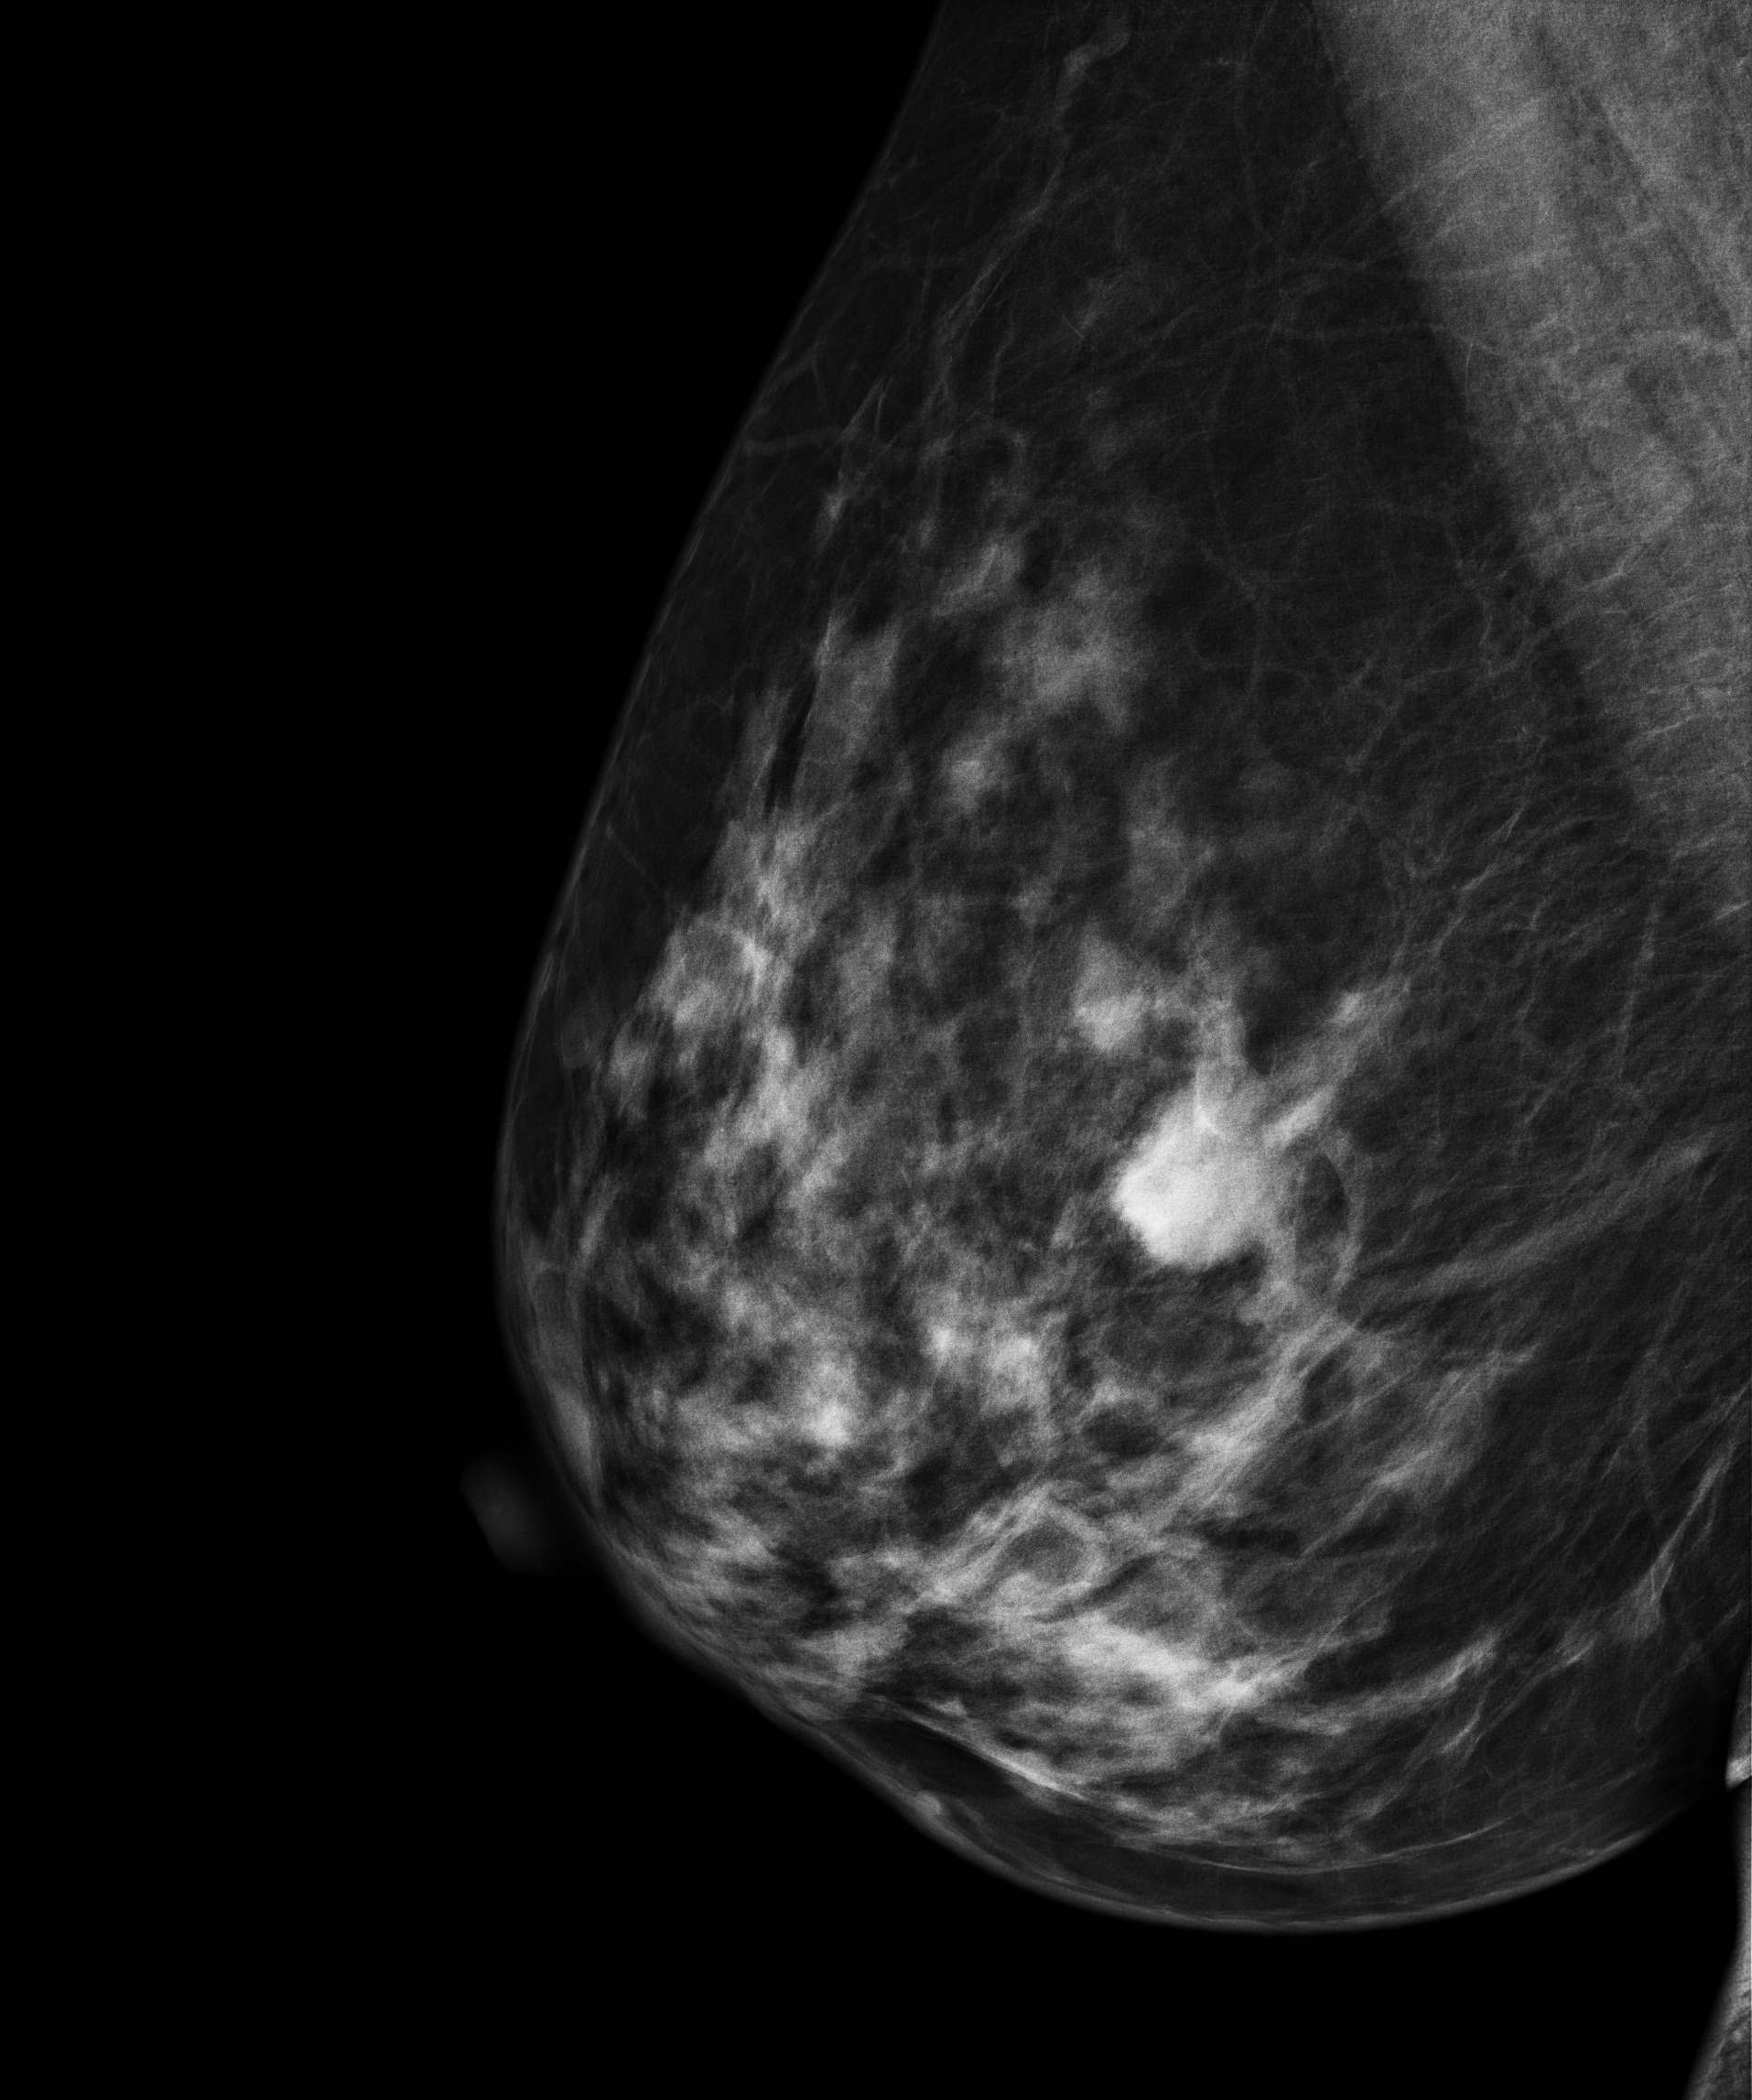
MLO mammogram of the right breast. 55 y/o patient.
This breast has a mass, histologically confirmed malignant. Molecular subtype: luminal B.